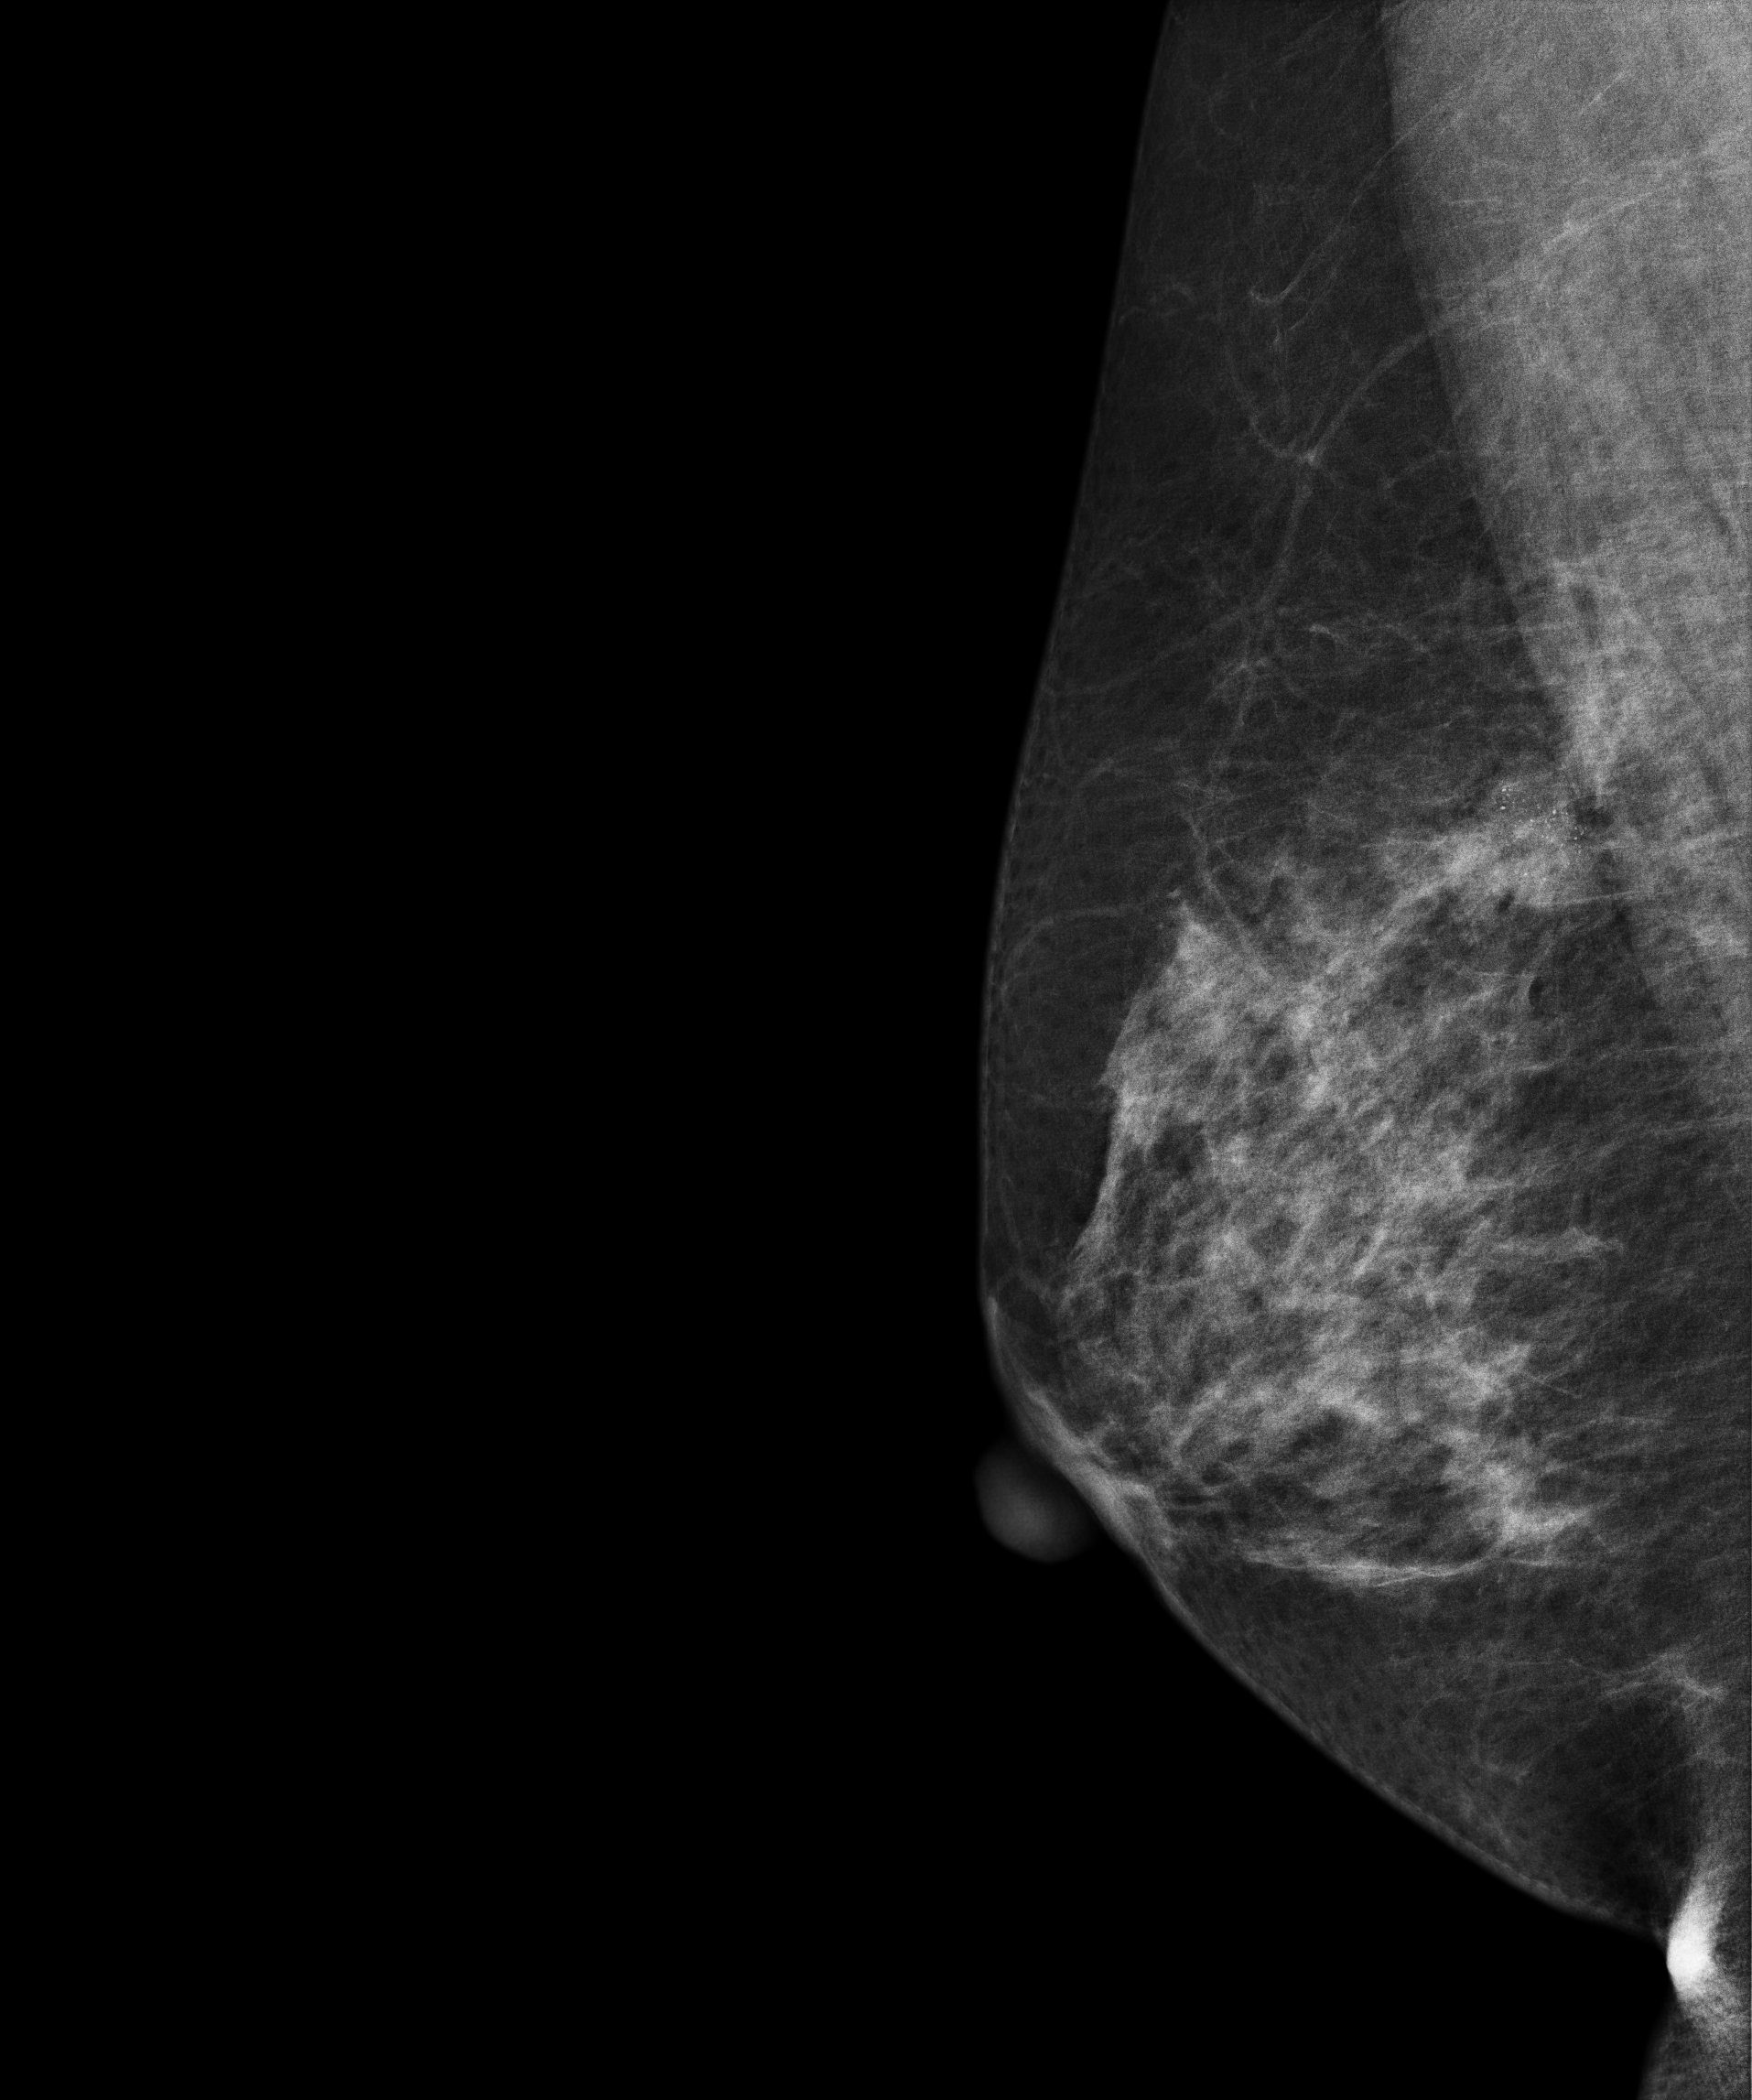
MLO mammogram of the right breast. 56-year-old patient.
This breast has a mass and calcifications, biopsy-proven malignant.